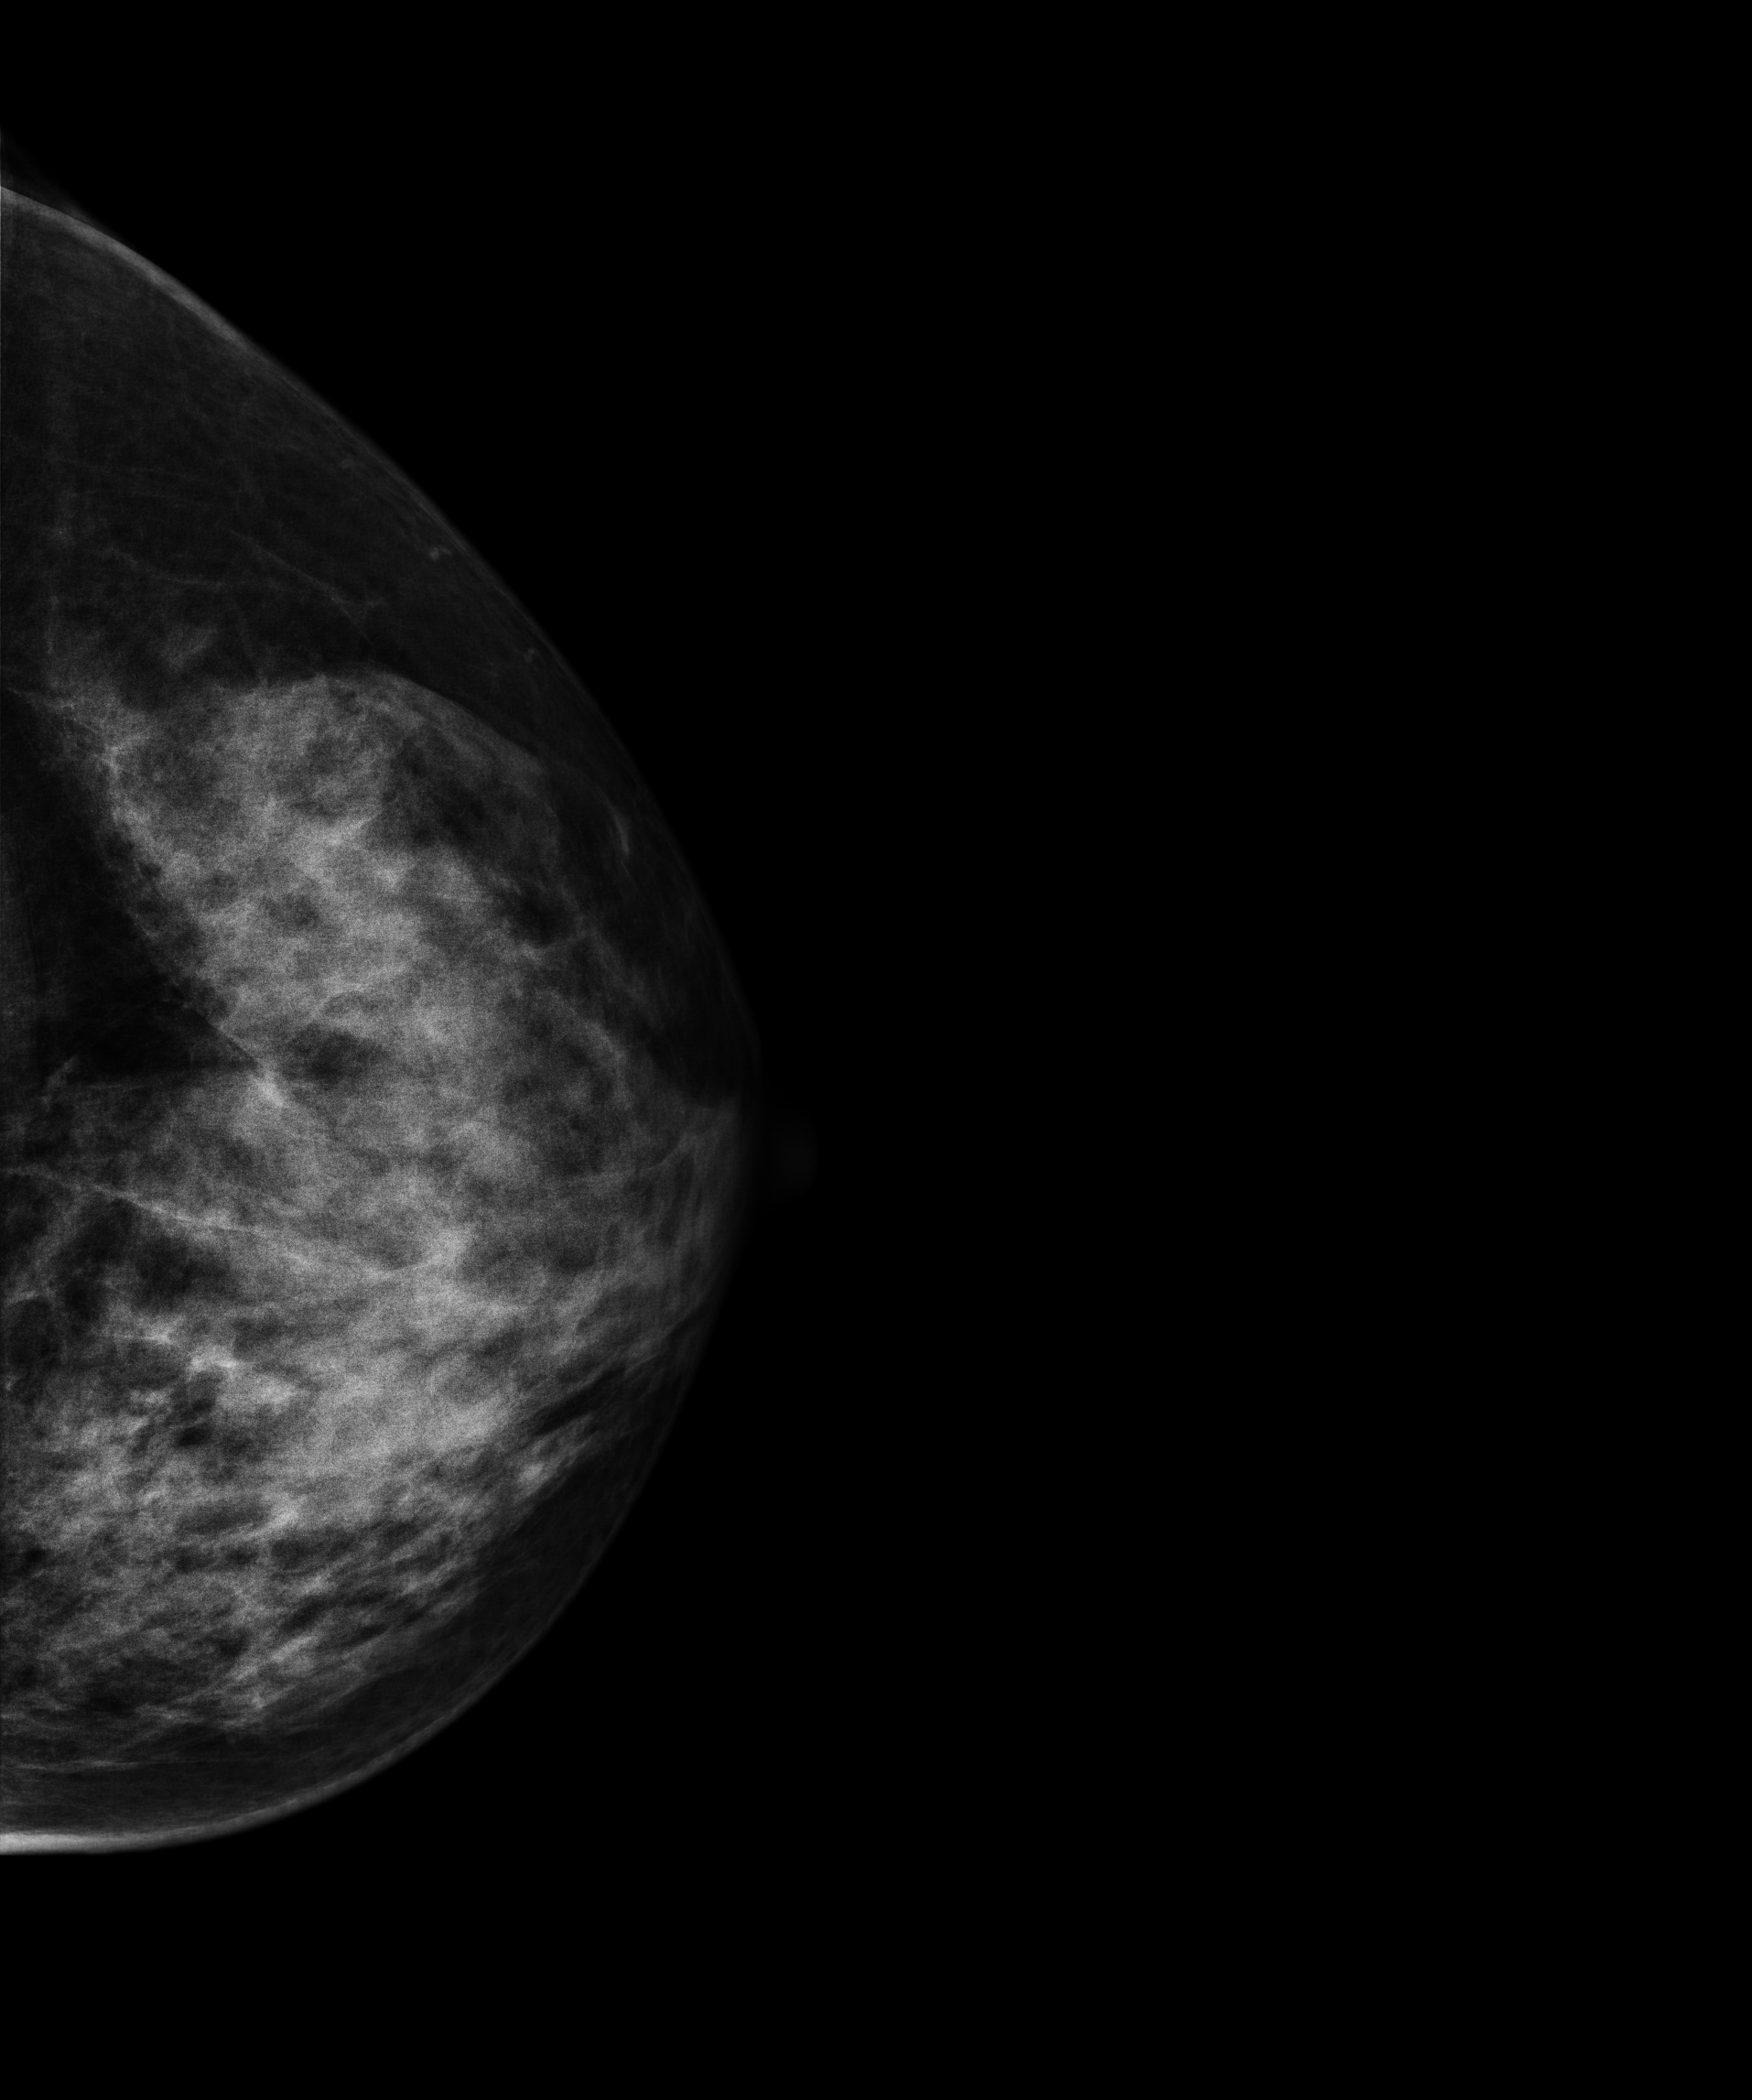
Mammogram, left breast, cranio-caudal view. Patient age 40.
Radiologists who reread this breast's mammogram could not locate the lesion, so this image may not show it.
This breast has a mass, histologically confirmed benign.